Left-breast mammogram, medio-lateral oblique. Patient age 65.
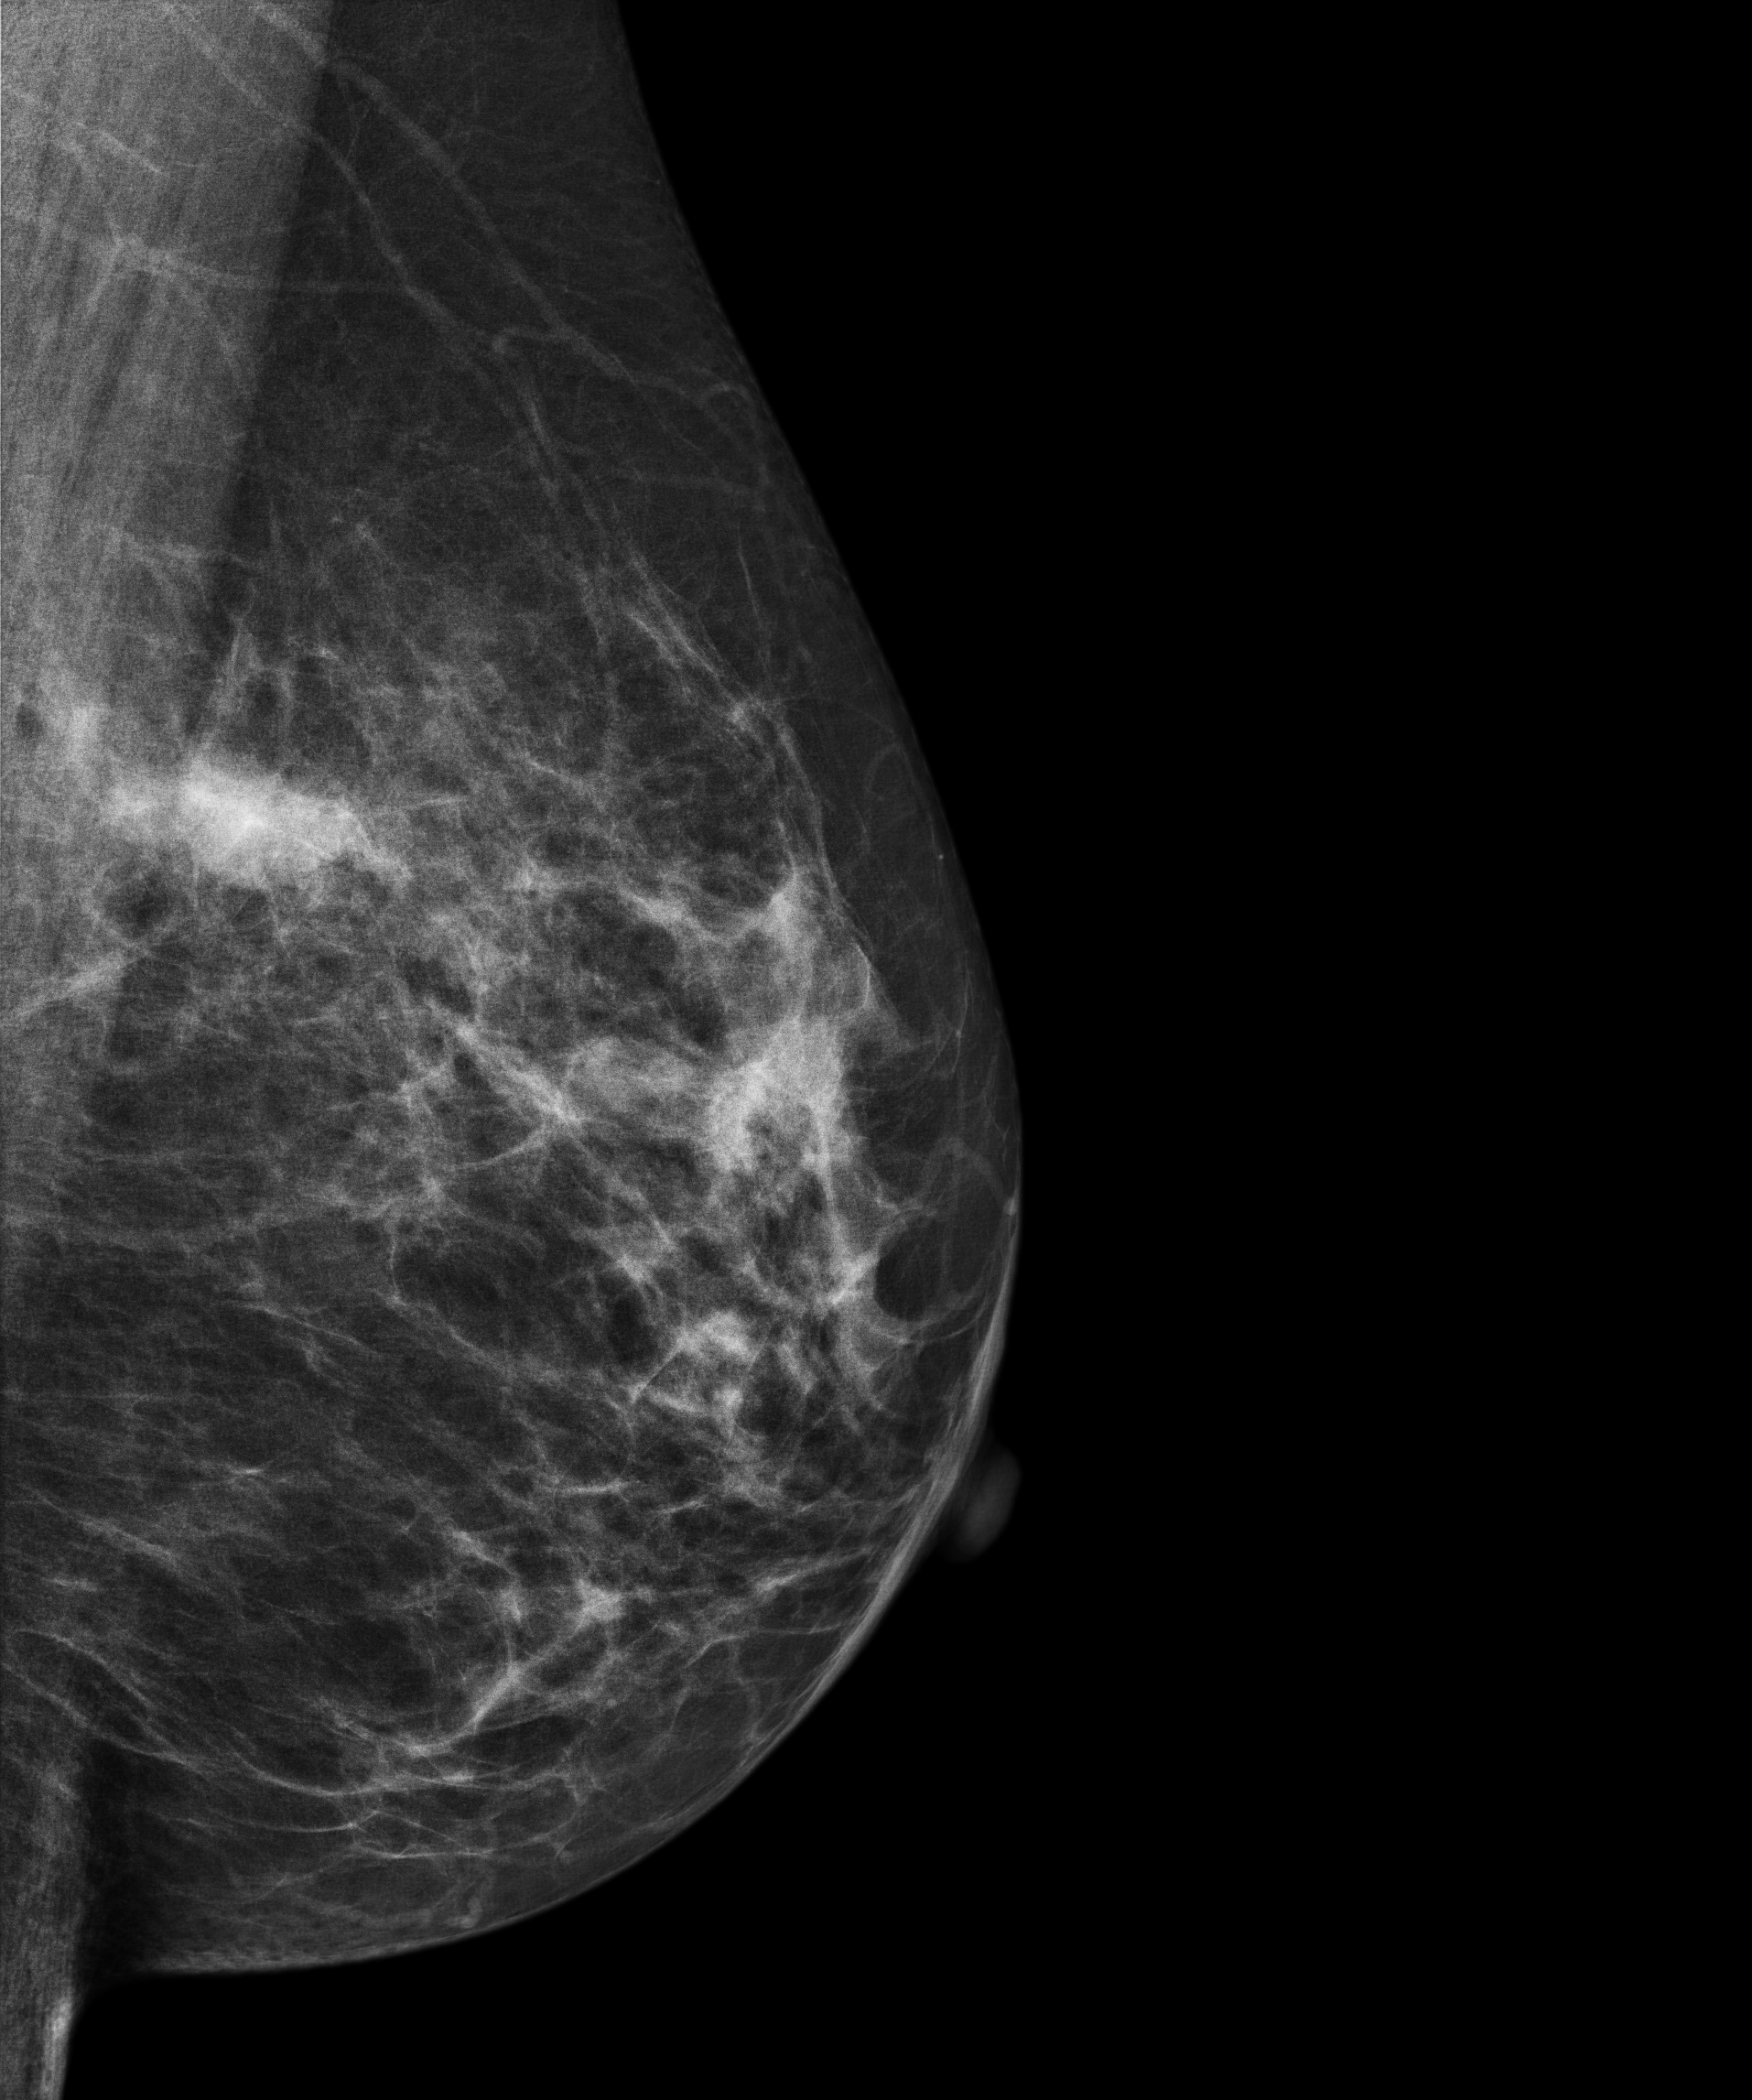
This breast has a mass, biopsy-confirmed malignant. Molecular subtype: triple-negative.